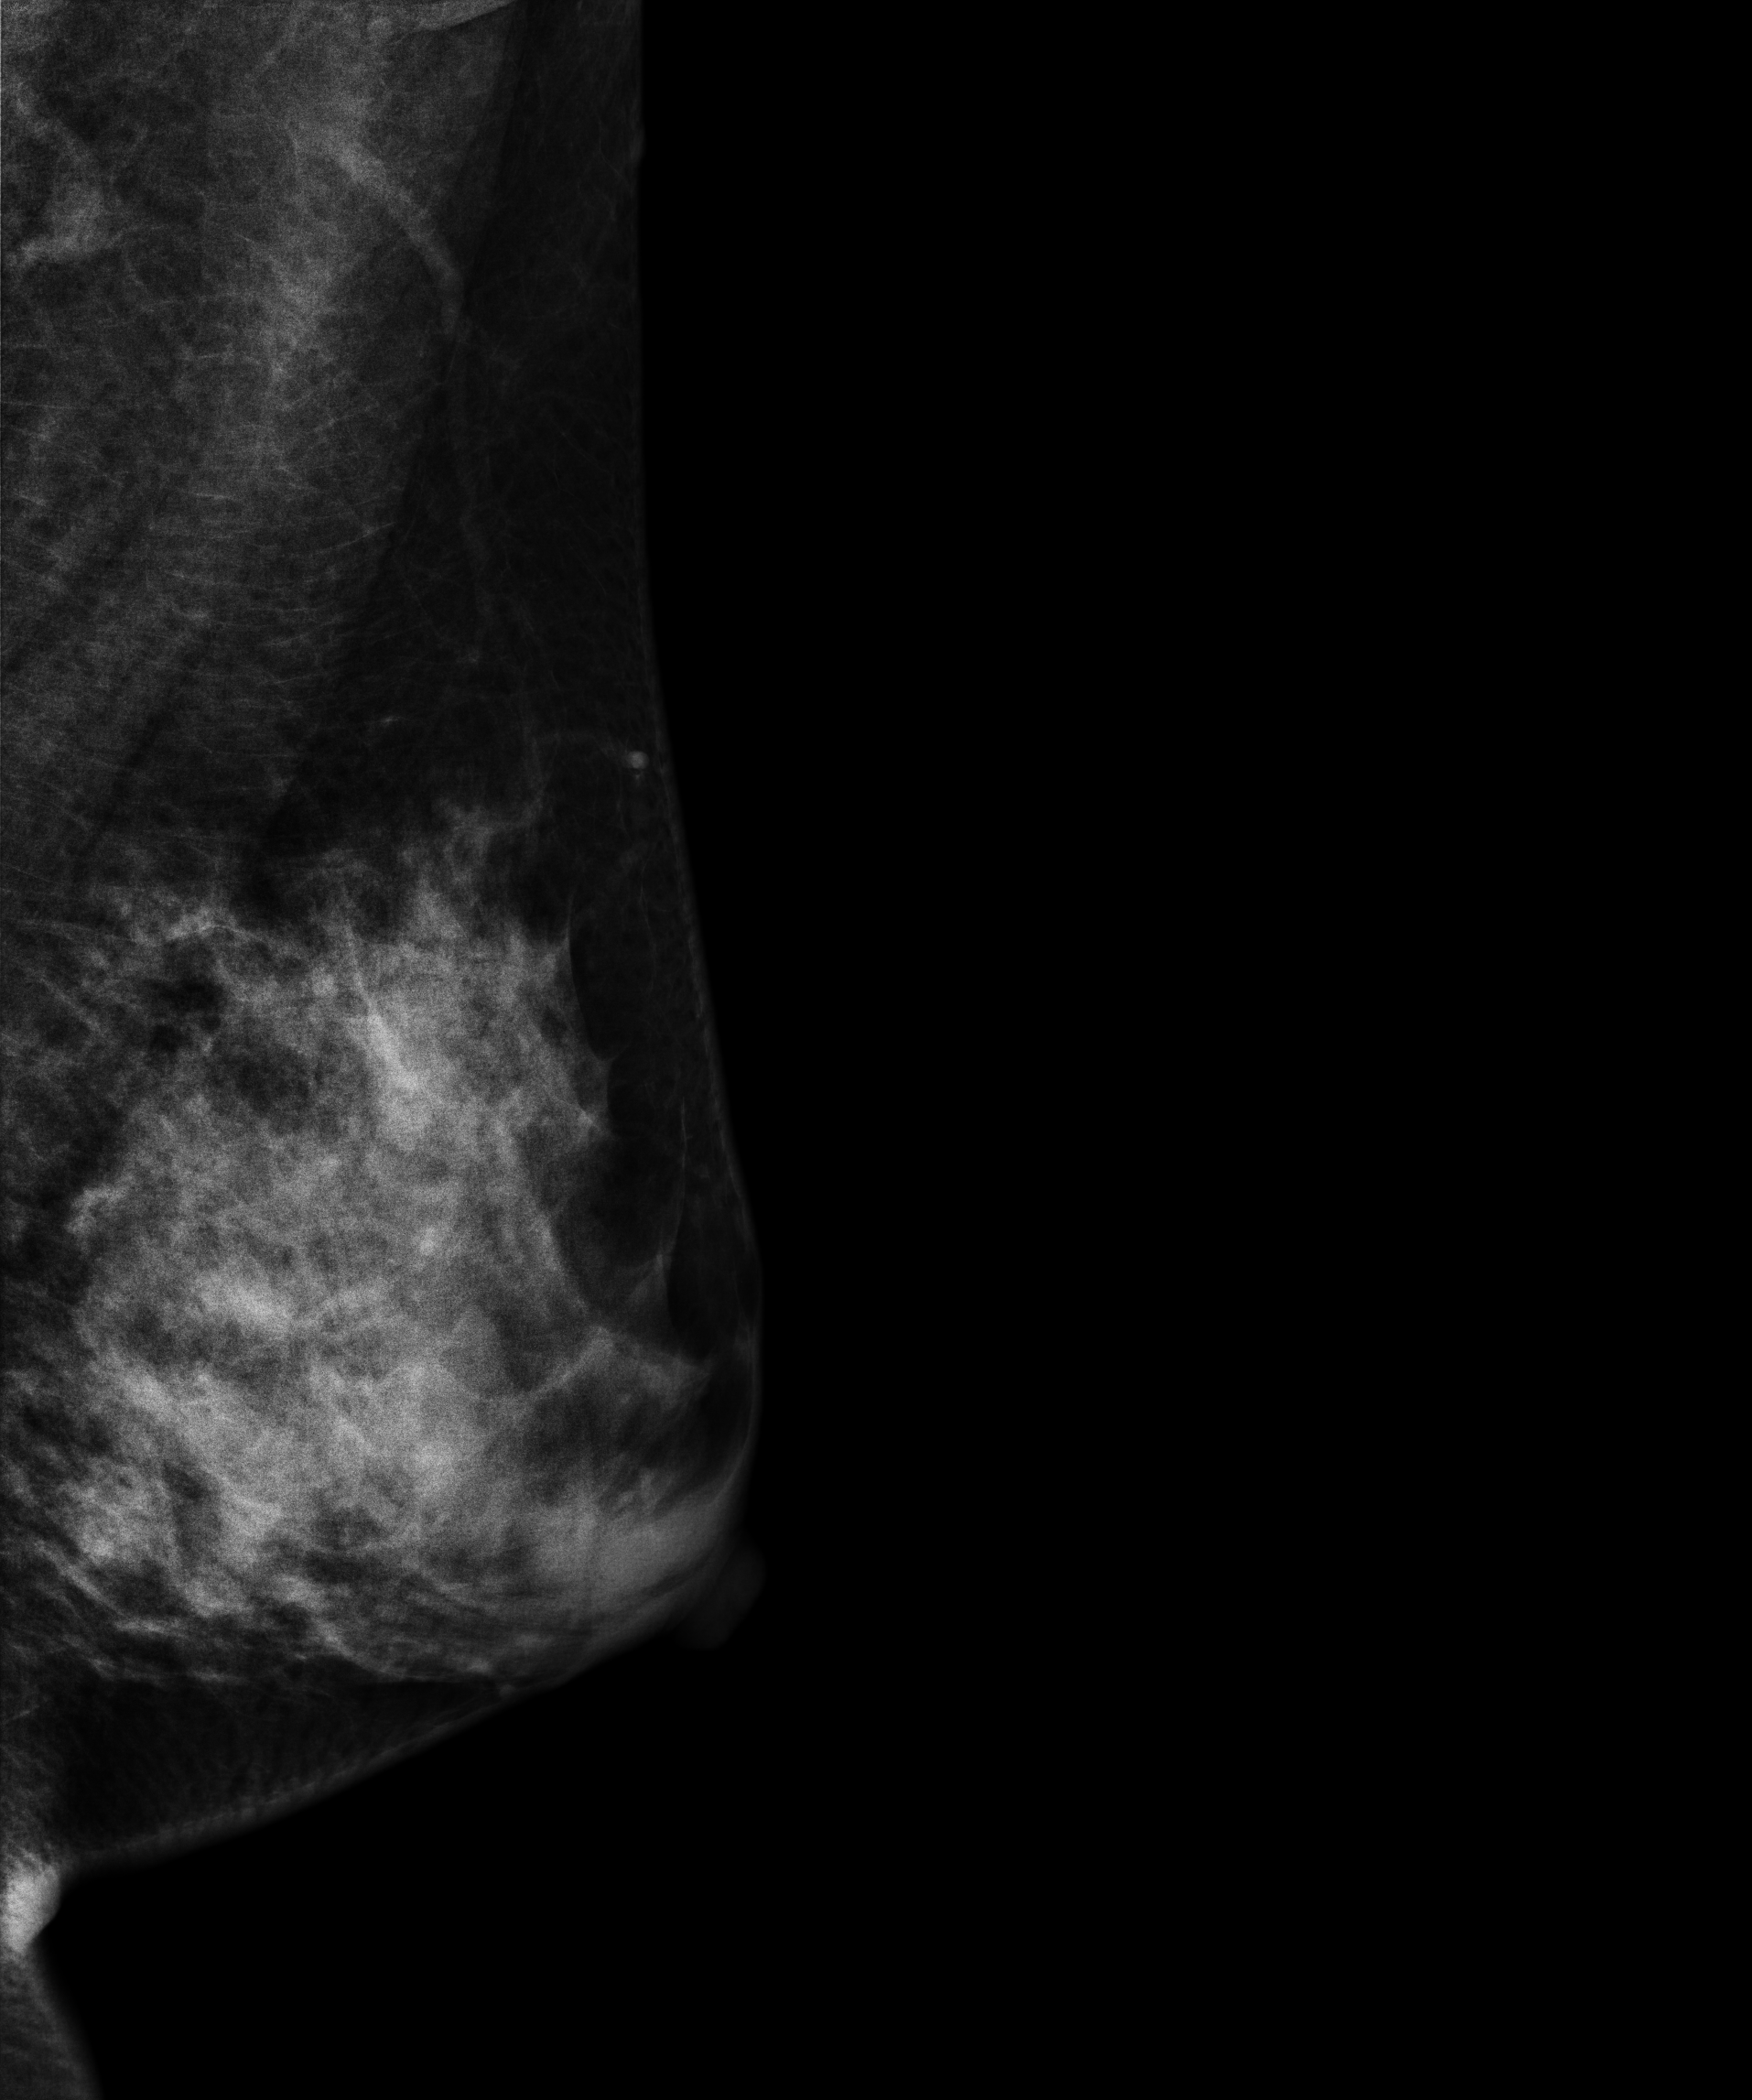
Mammogram, left breast, MLO view. Patient age 44.
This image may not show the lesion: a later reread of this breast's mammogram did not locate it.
This breast has a mass, pathology-confirmed benign.